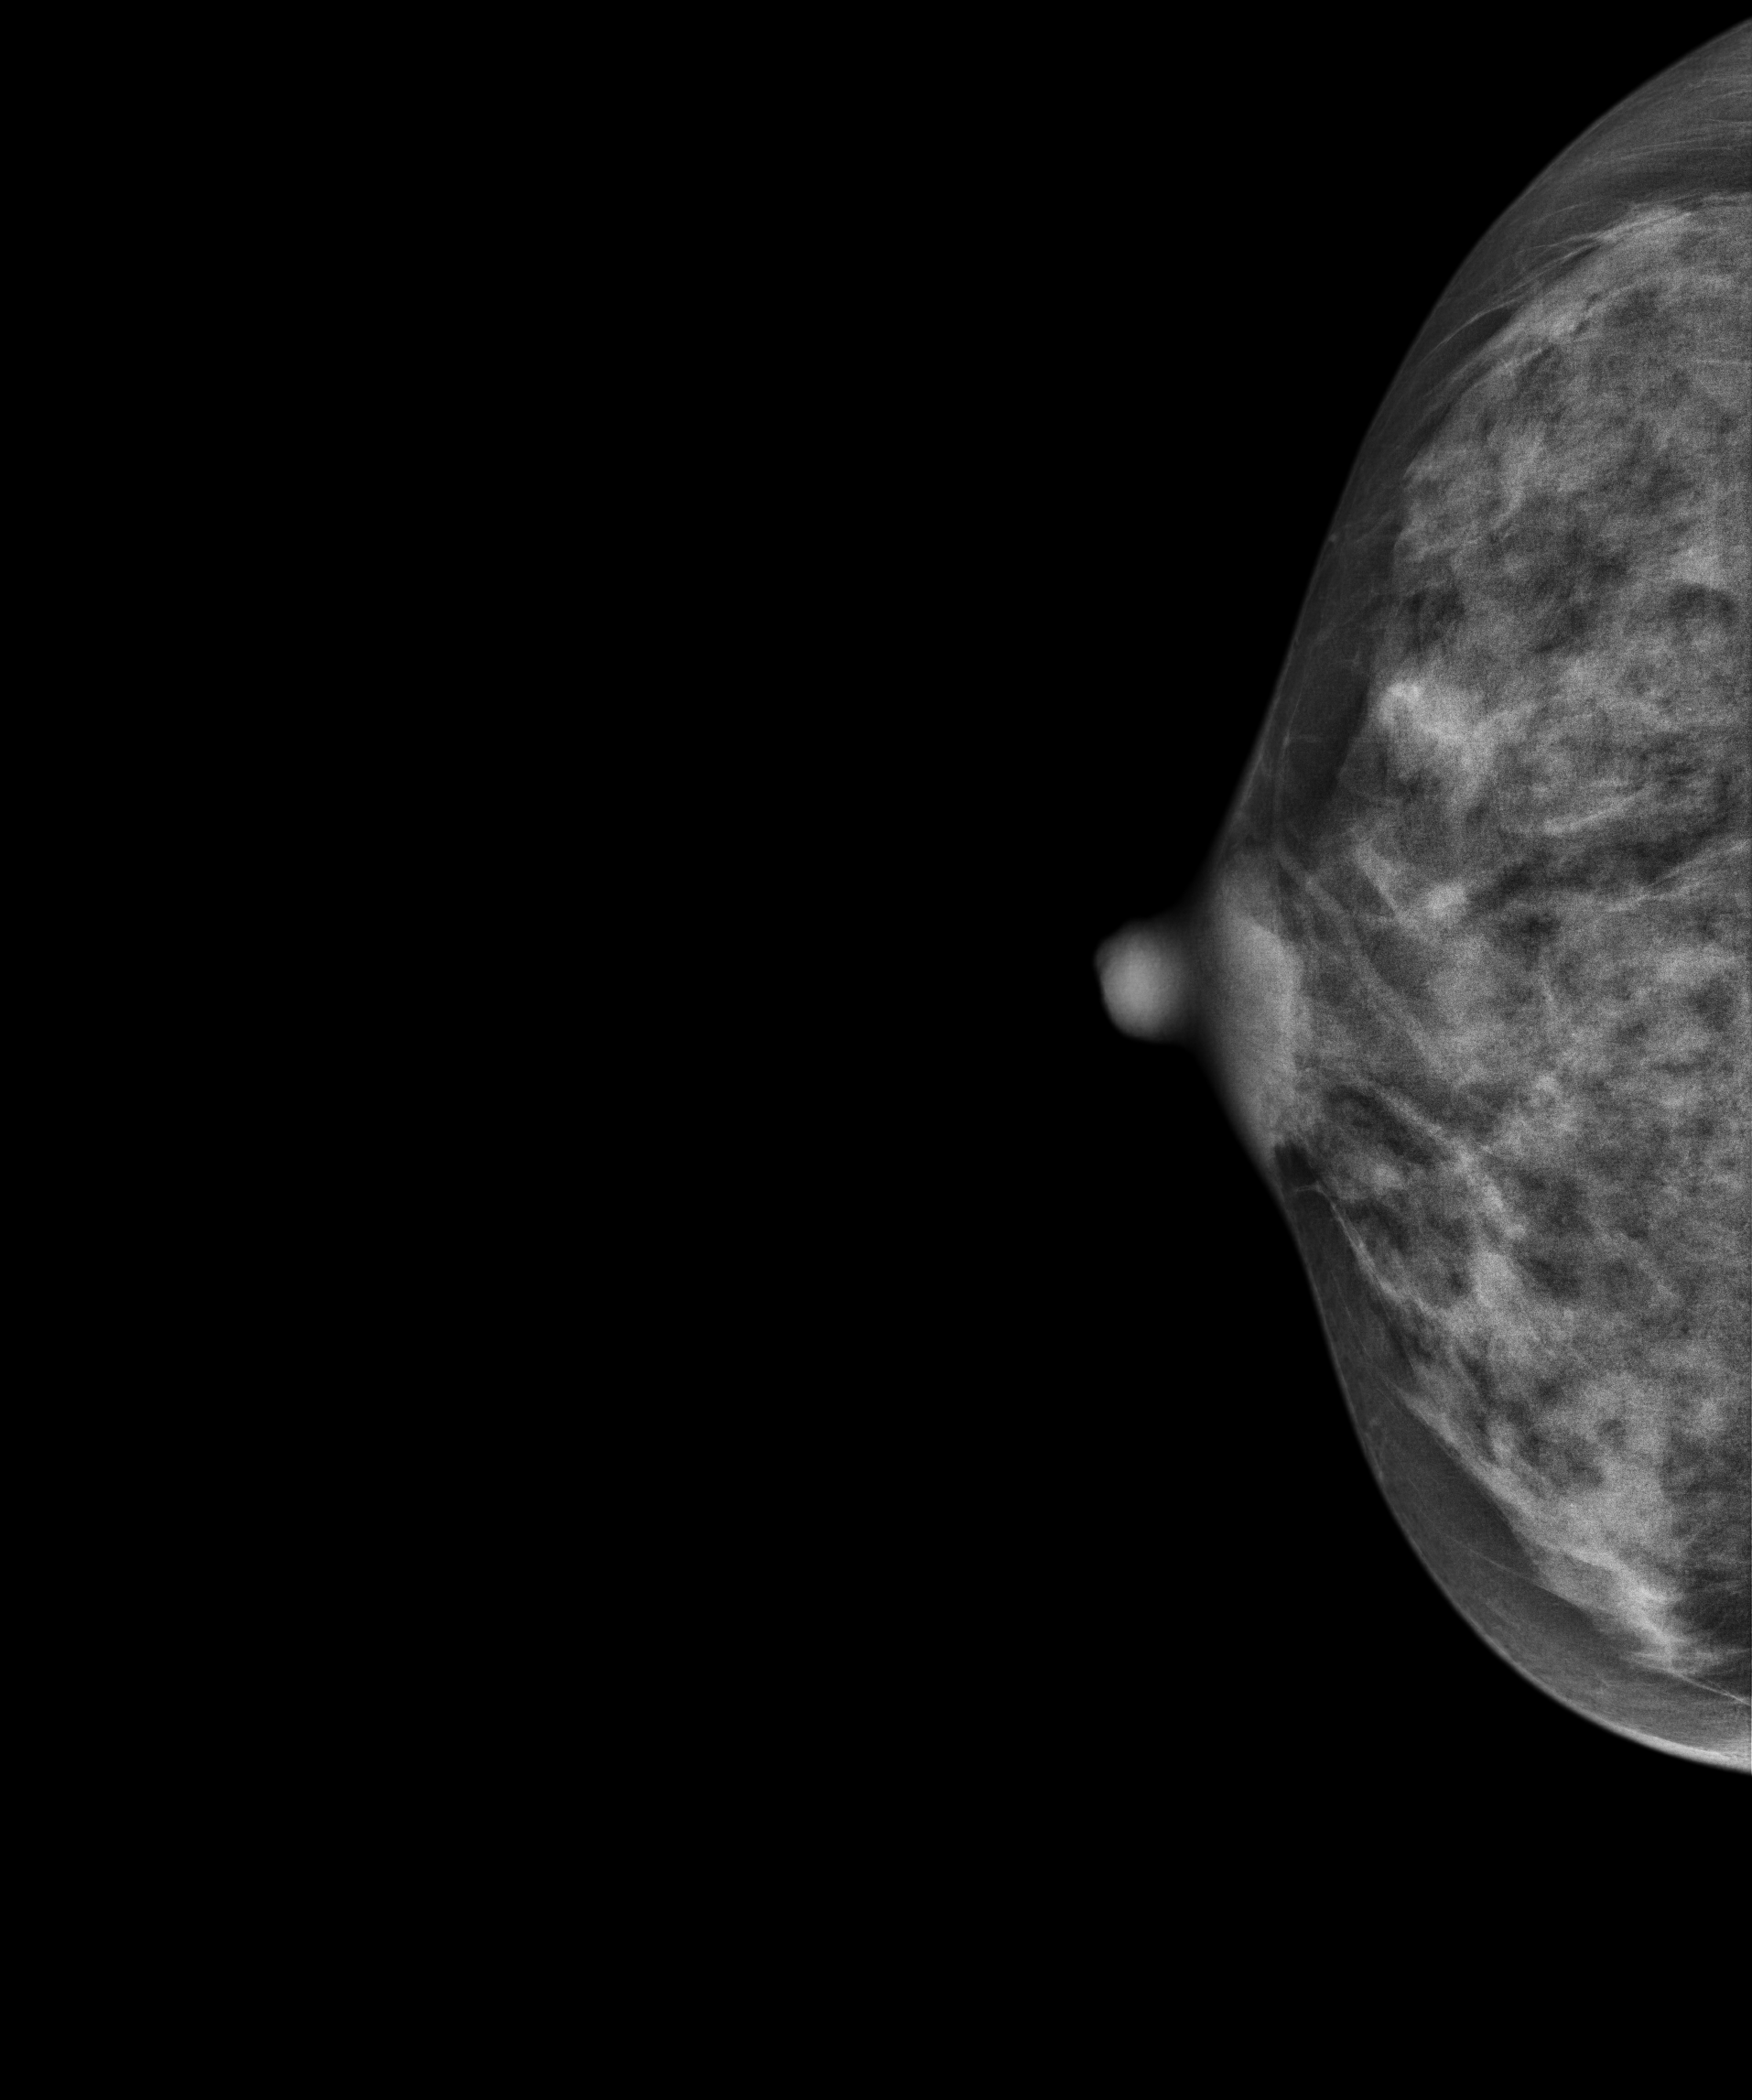
Mammogram — right cranio-caudal. 47-year-old patient.
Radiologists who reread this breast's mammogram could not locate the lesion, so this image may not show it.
This breast has a mass, biopsy-proven benign.